Mammogram, left breast, medio-lateral oblique view. Patient age 38.
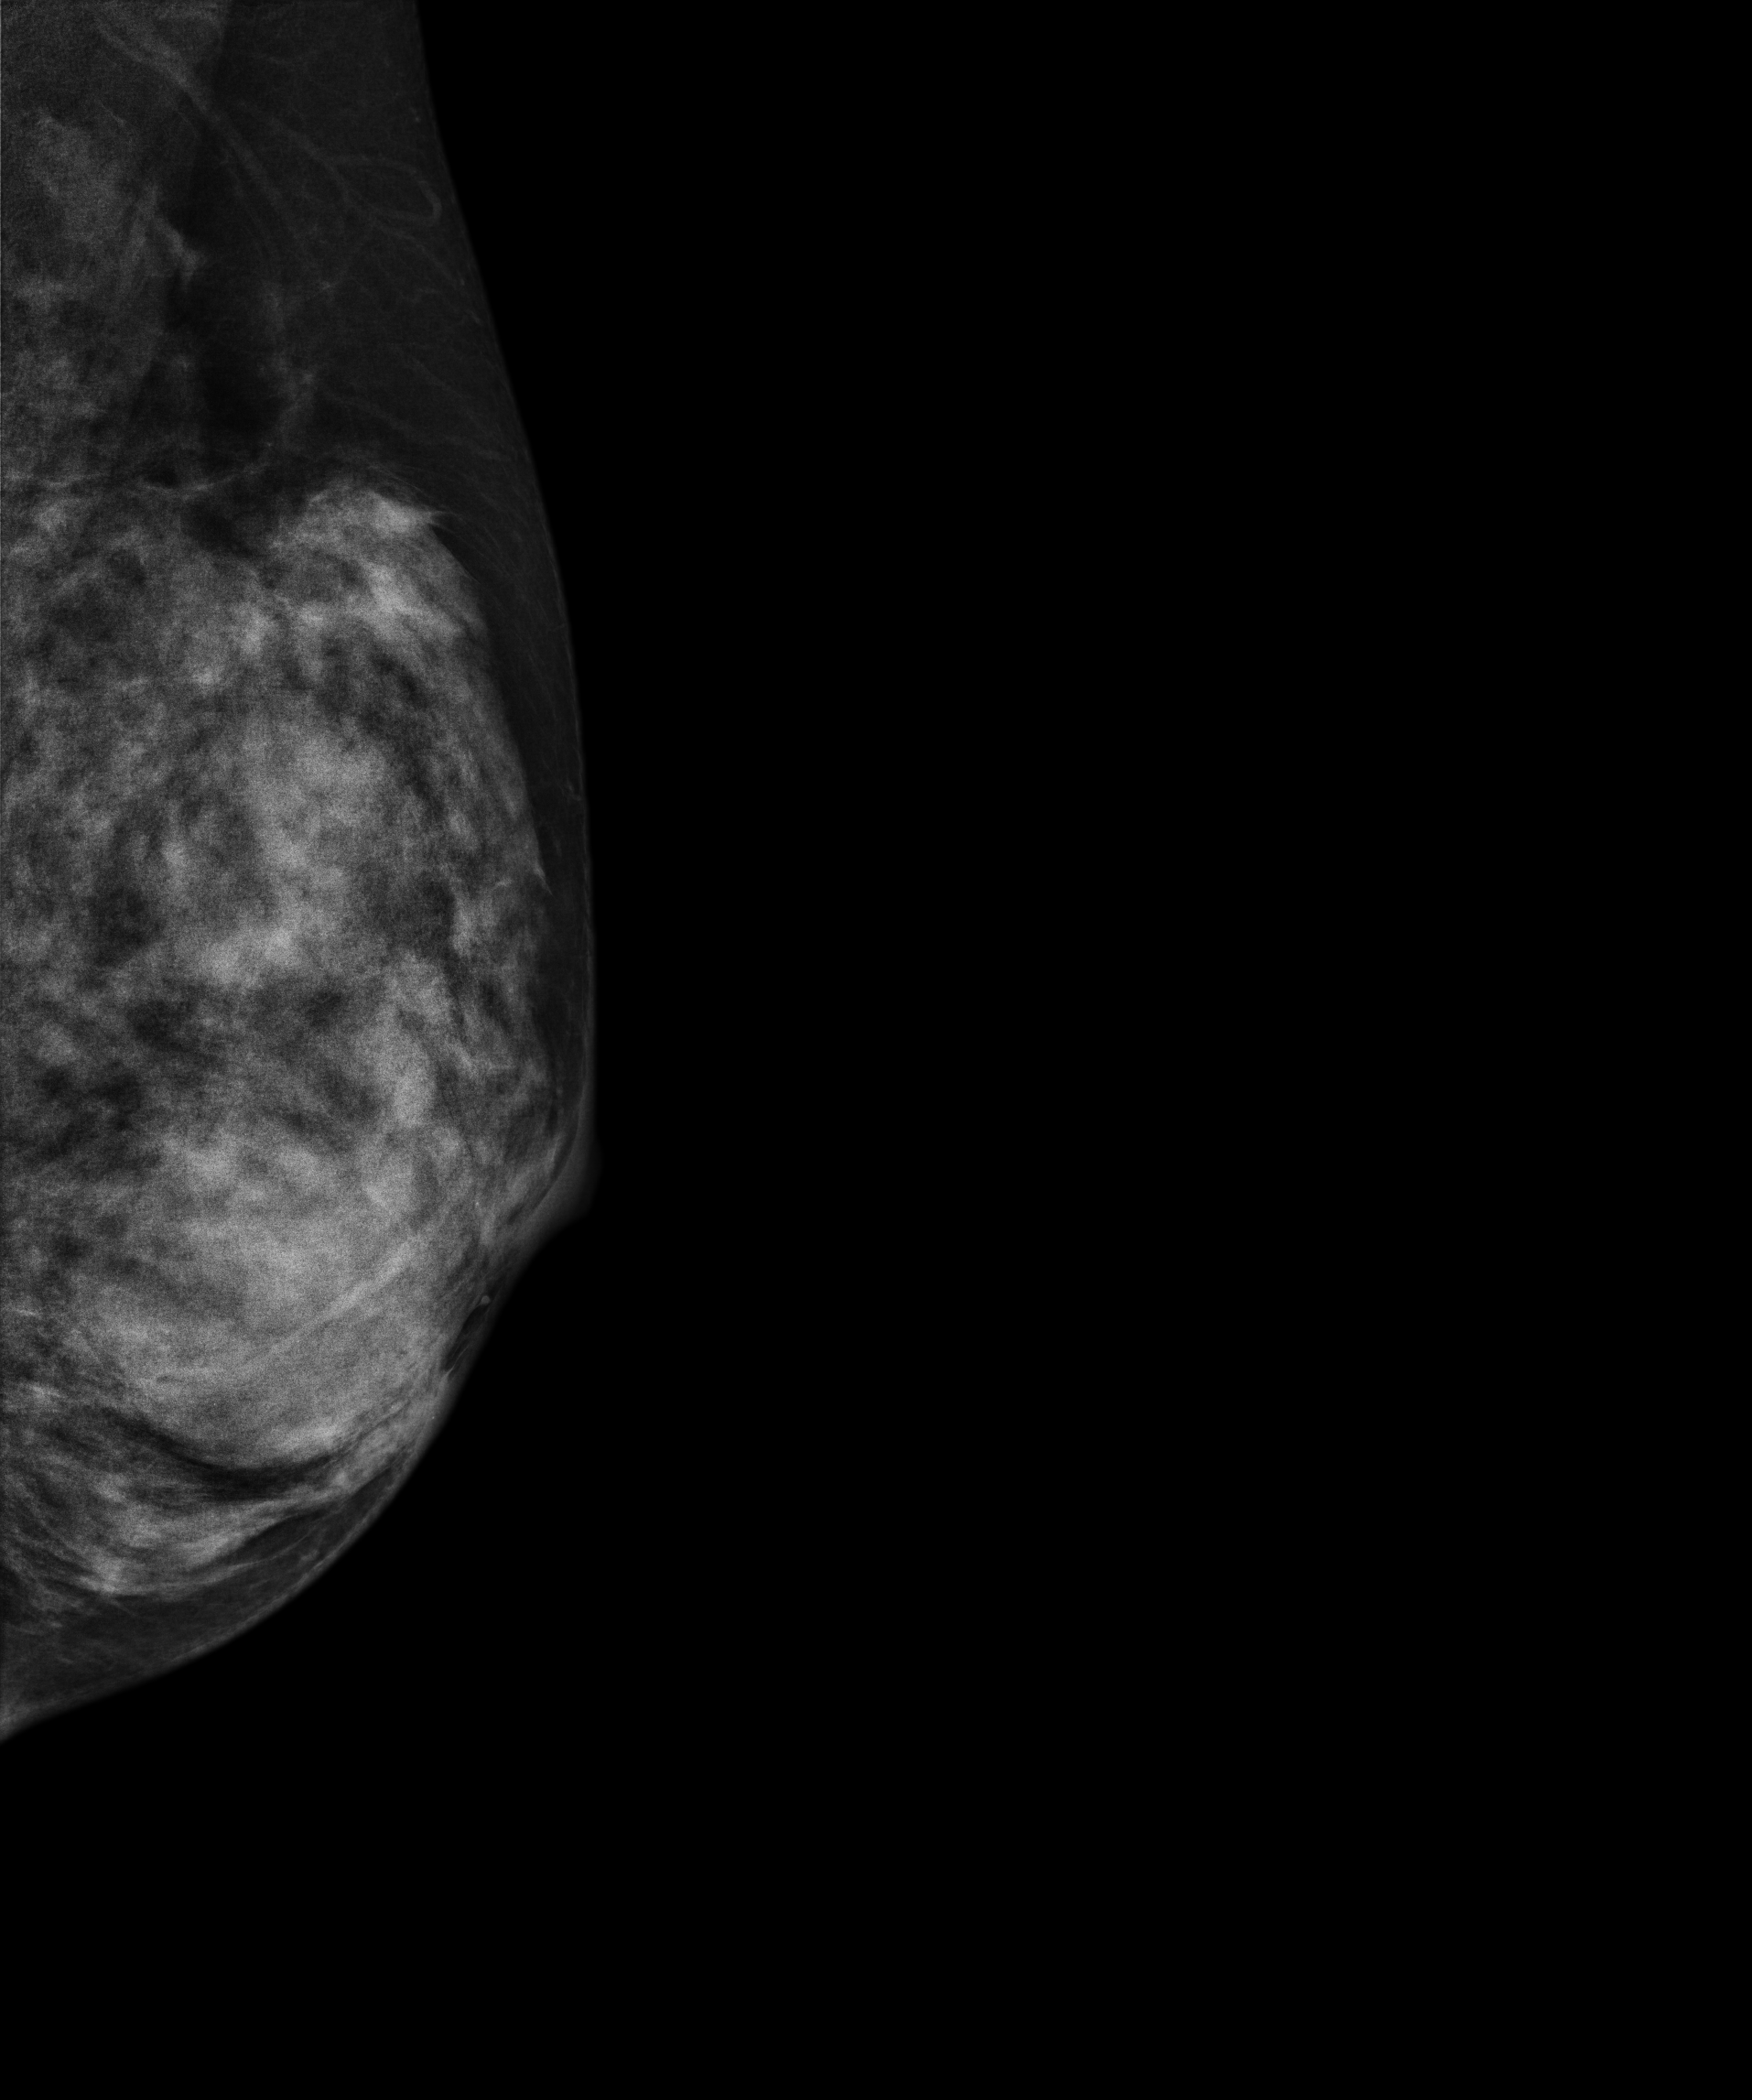
This breast has a mass, biopsy-proven benign.